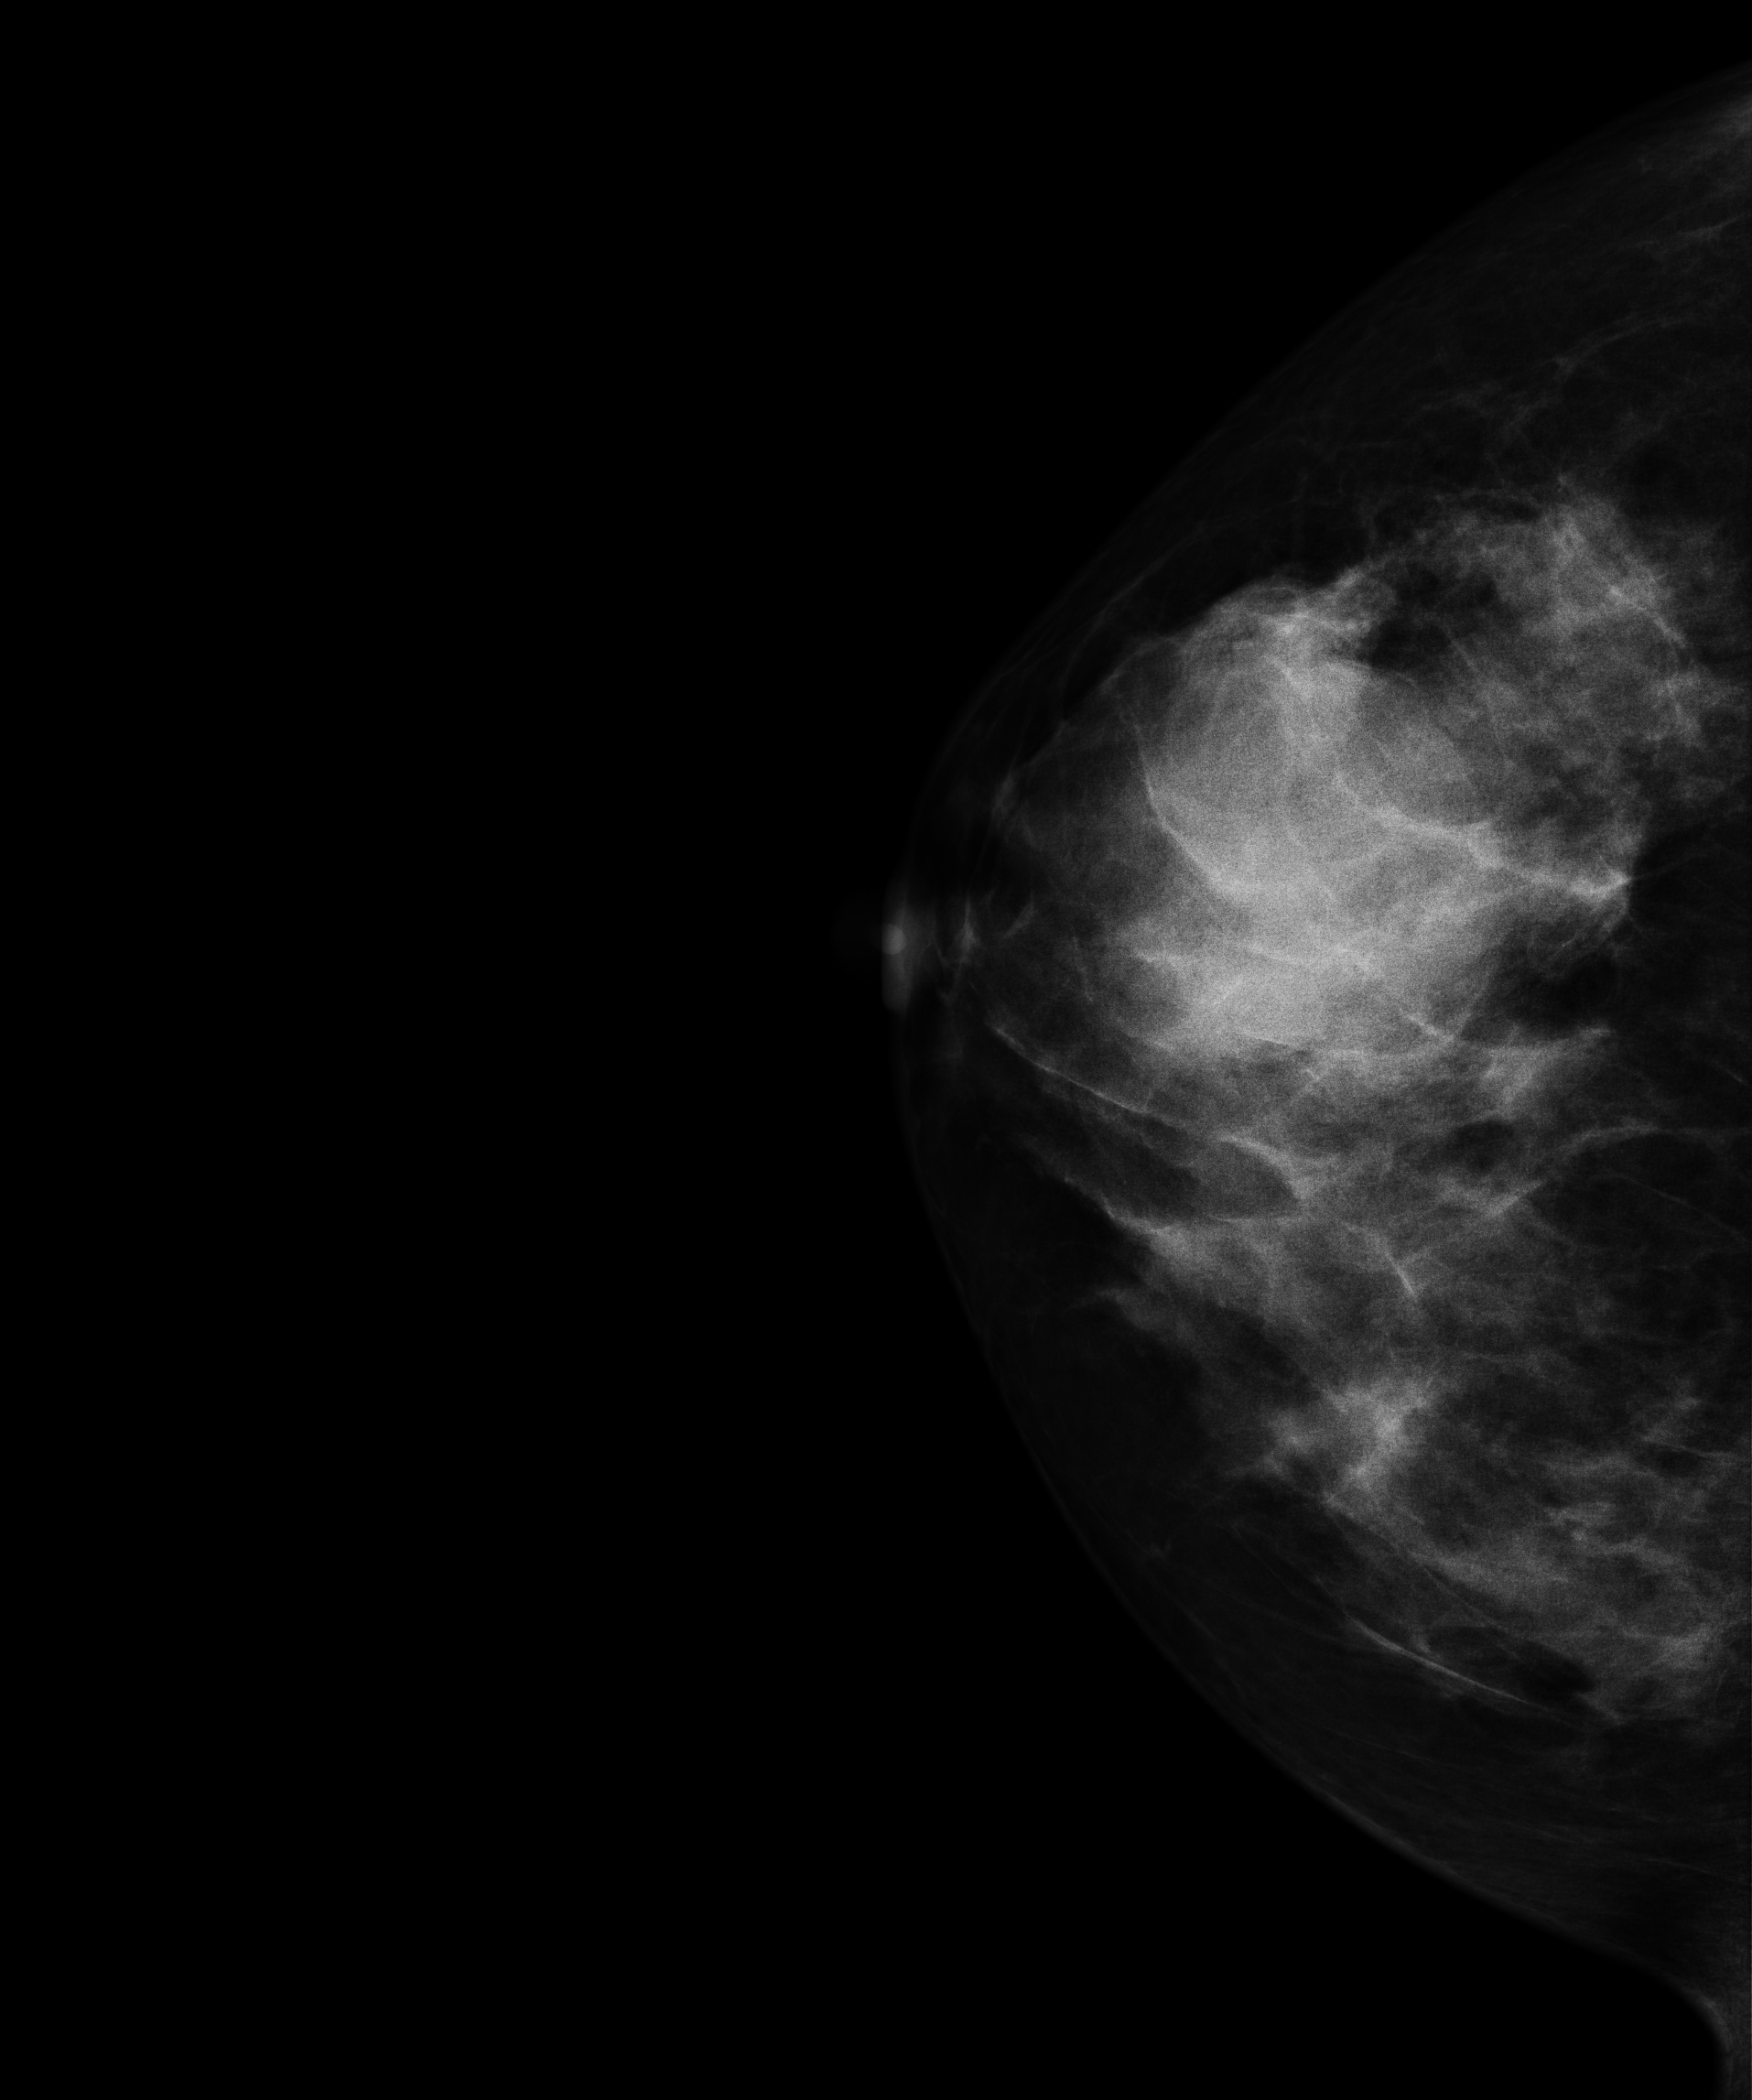
Mammogram — right CC. 41 y/o patient.
This breast has a mass, histologically confirmed benign.